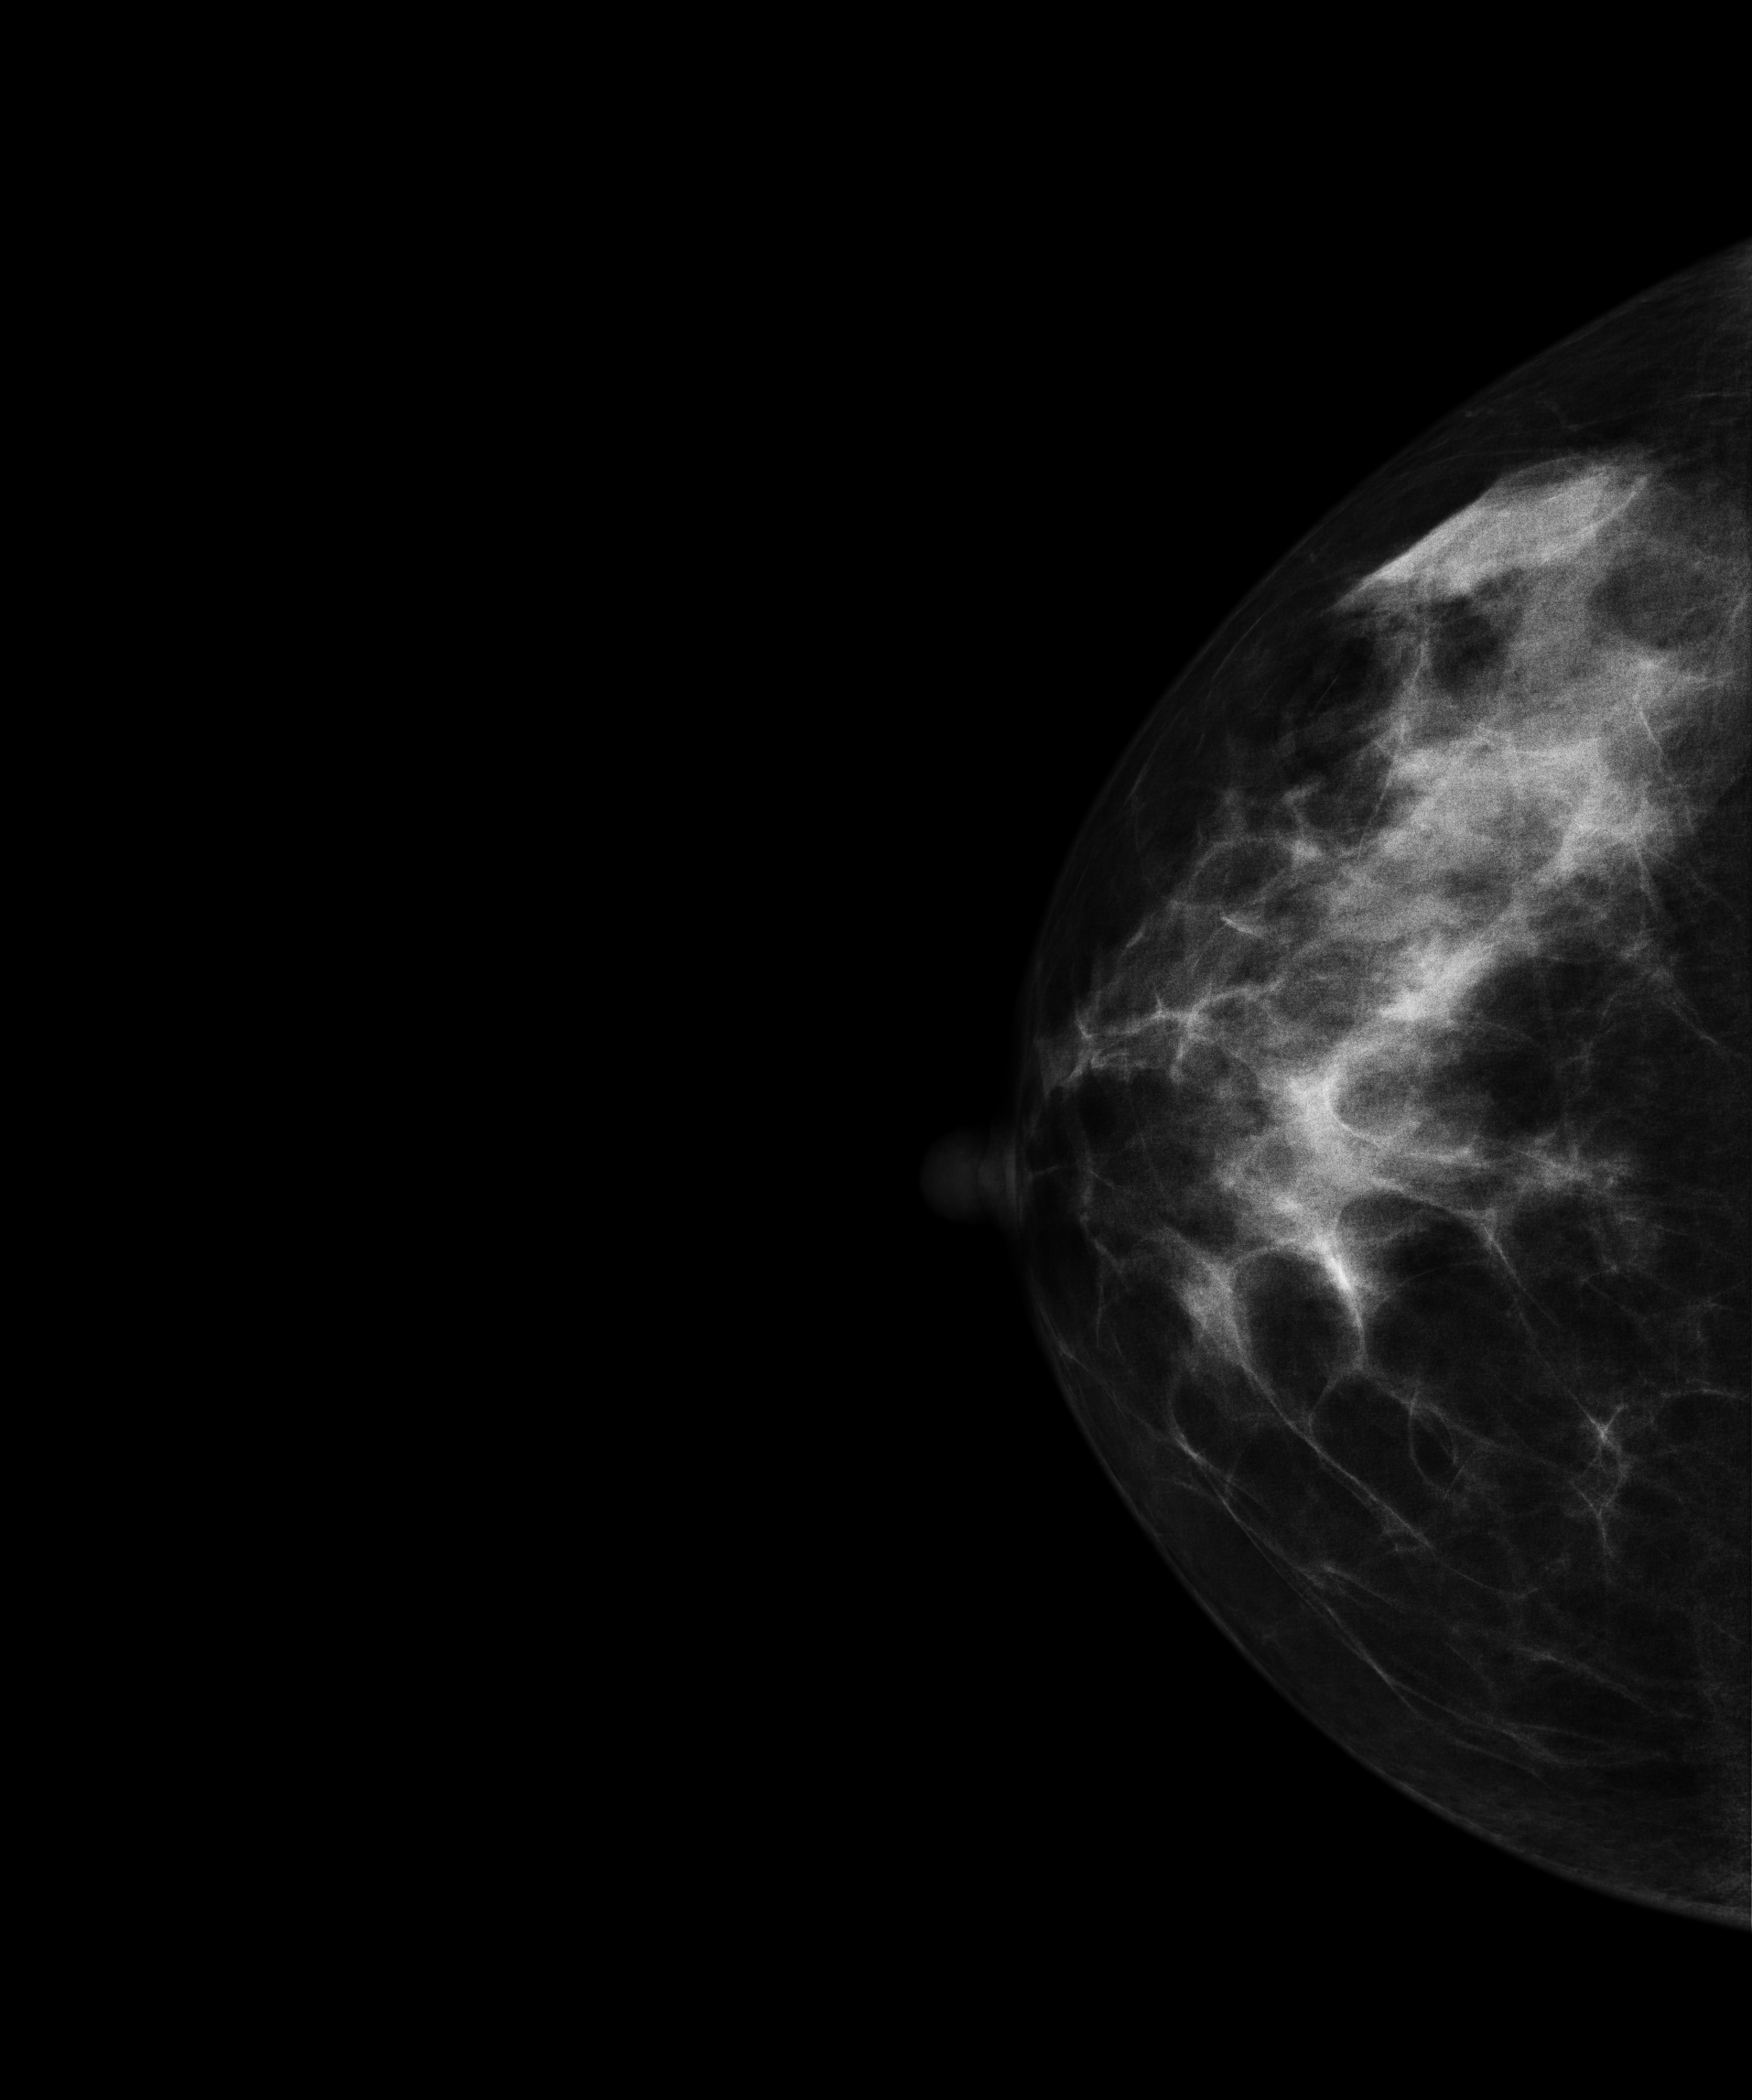
Mammogram — right cranio-caudal. 43 y/o patient.
Contralateral breast — no documented abnormality on this side.